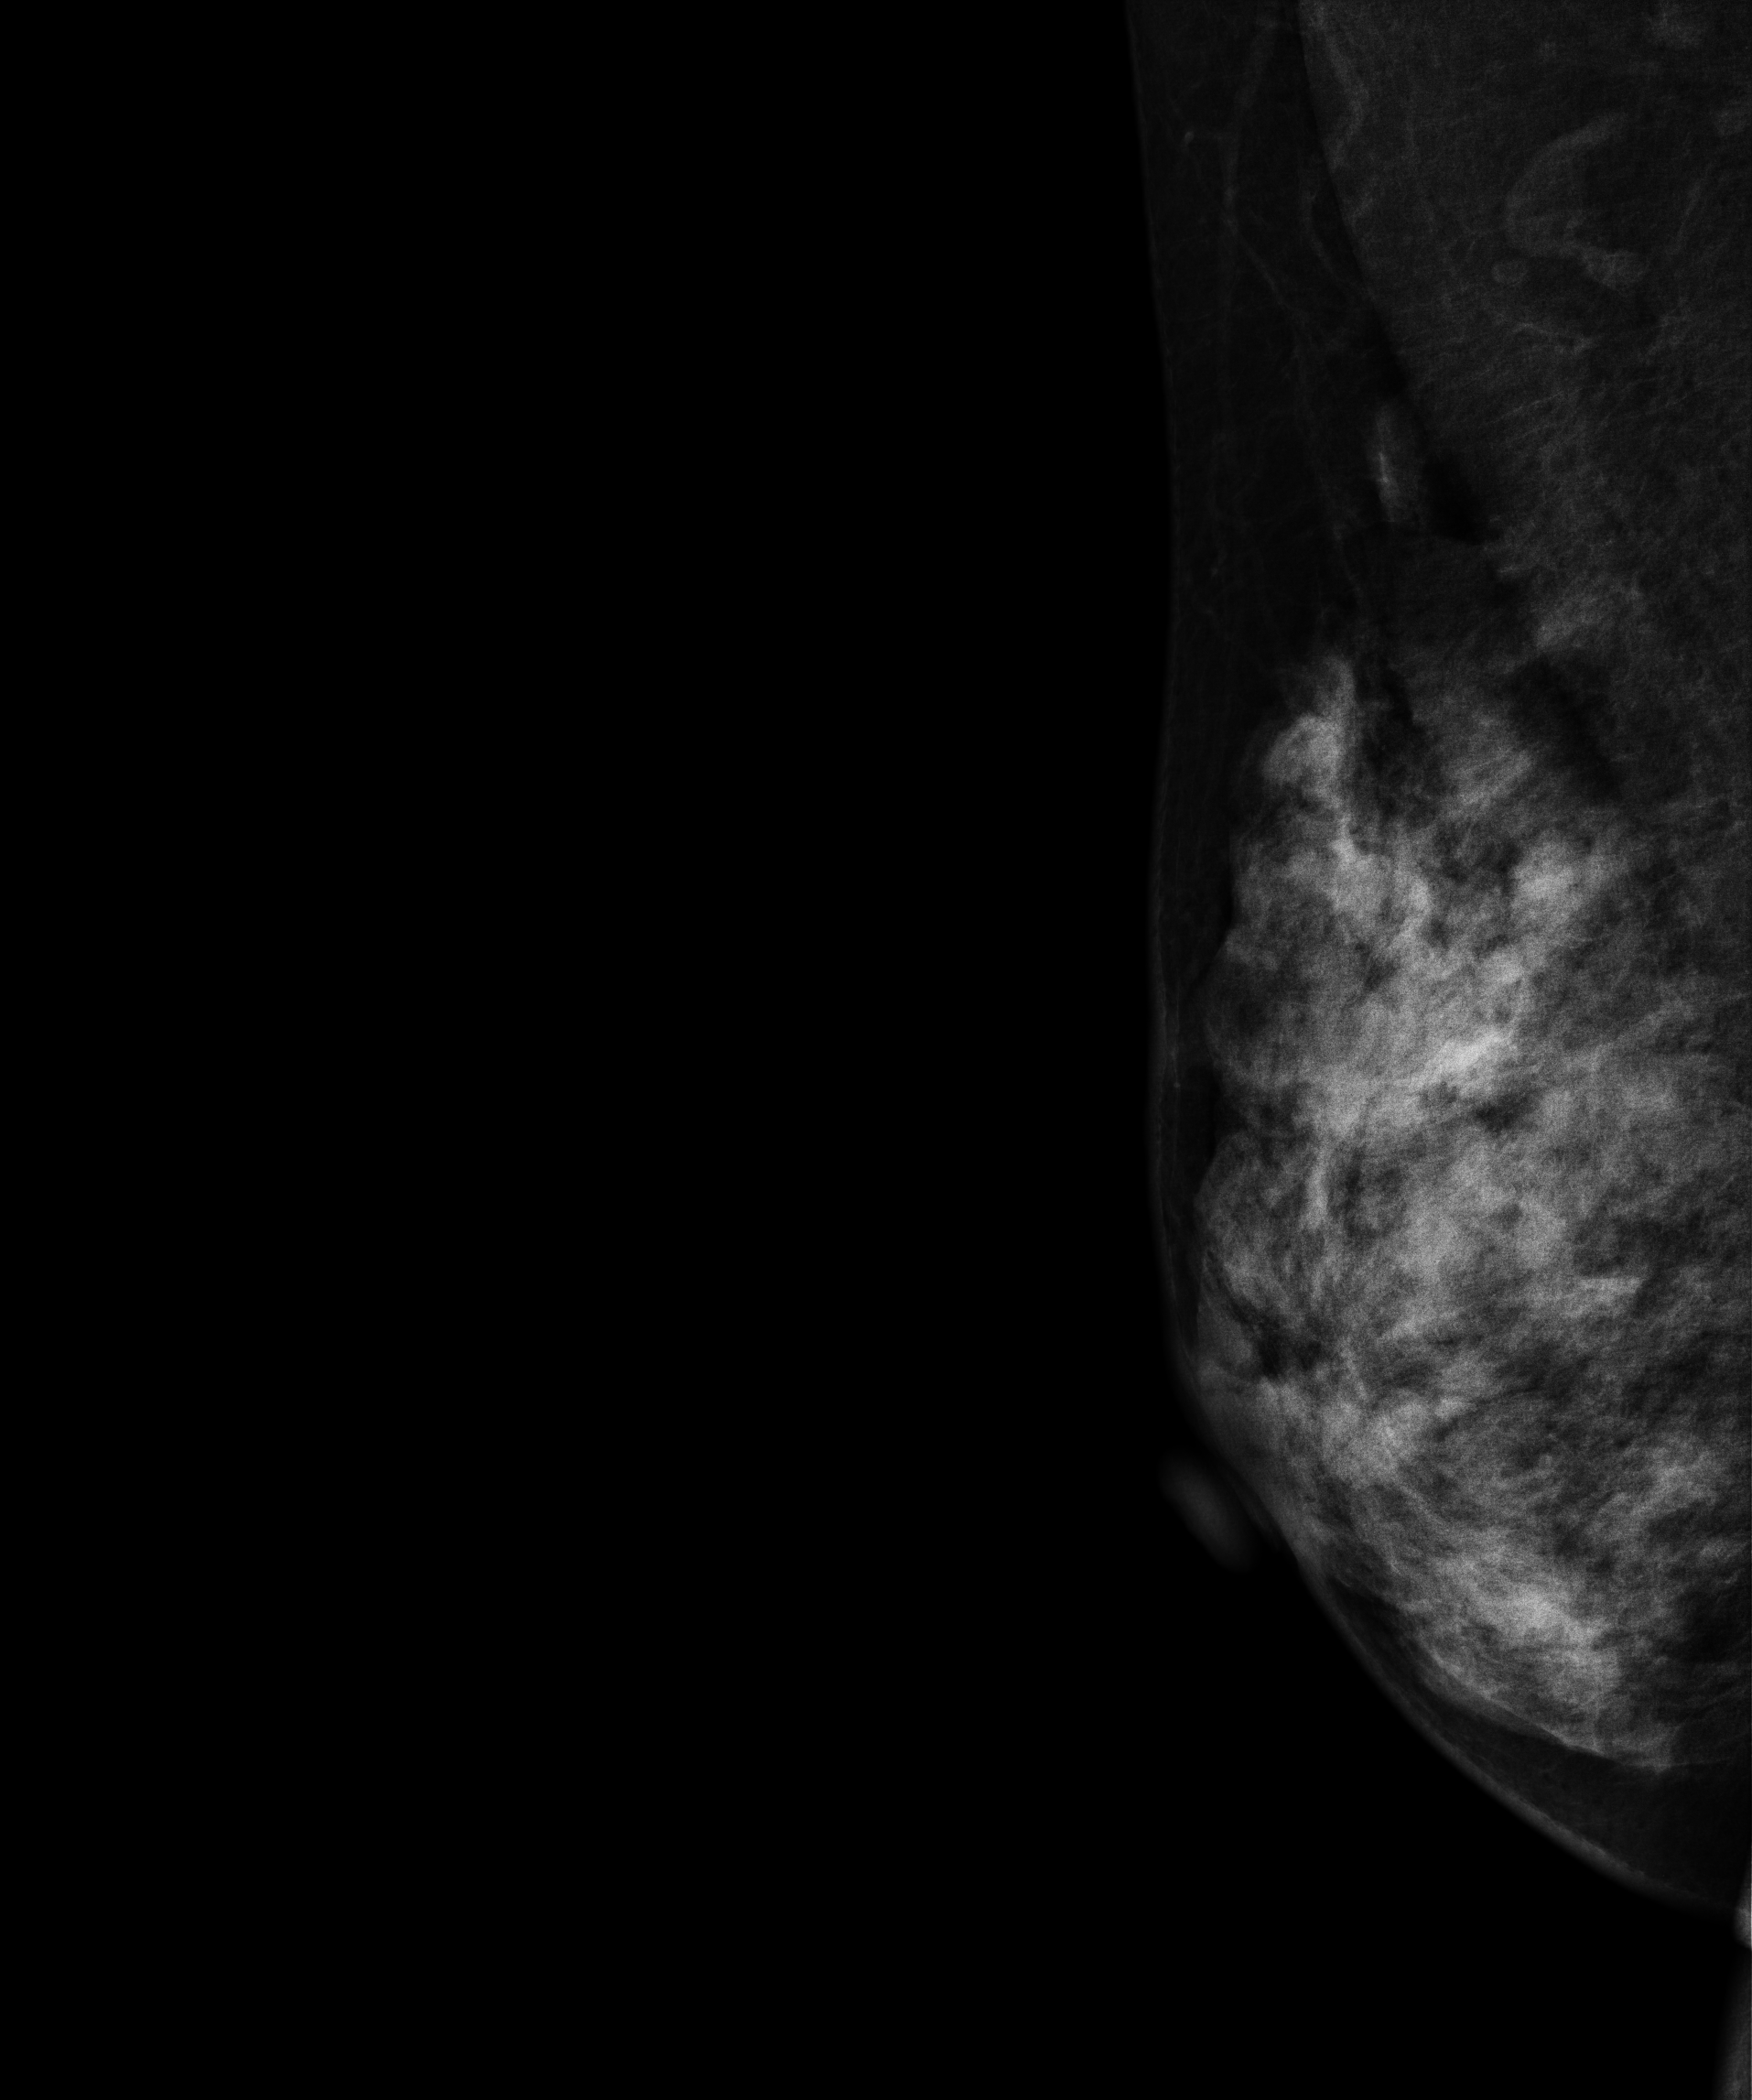
Right-breast mammogram, medio-lateral oblique. Patient age 52.
This breast has a mass, biopsy-proven benign.